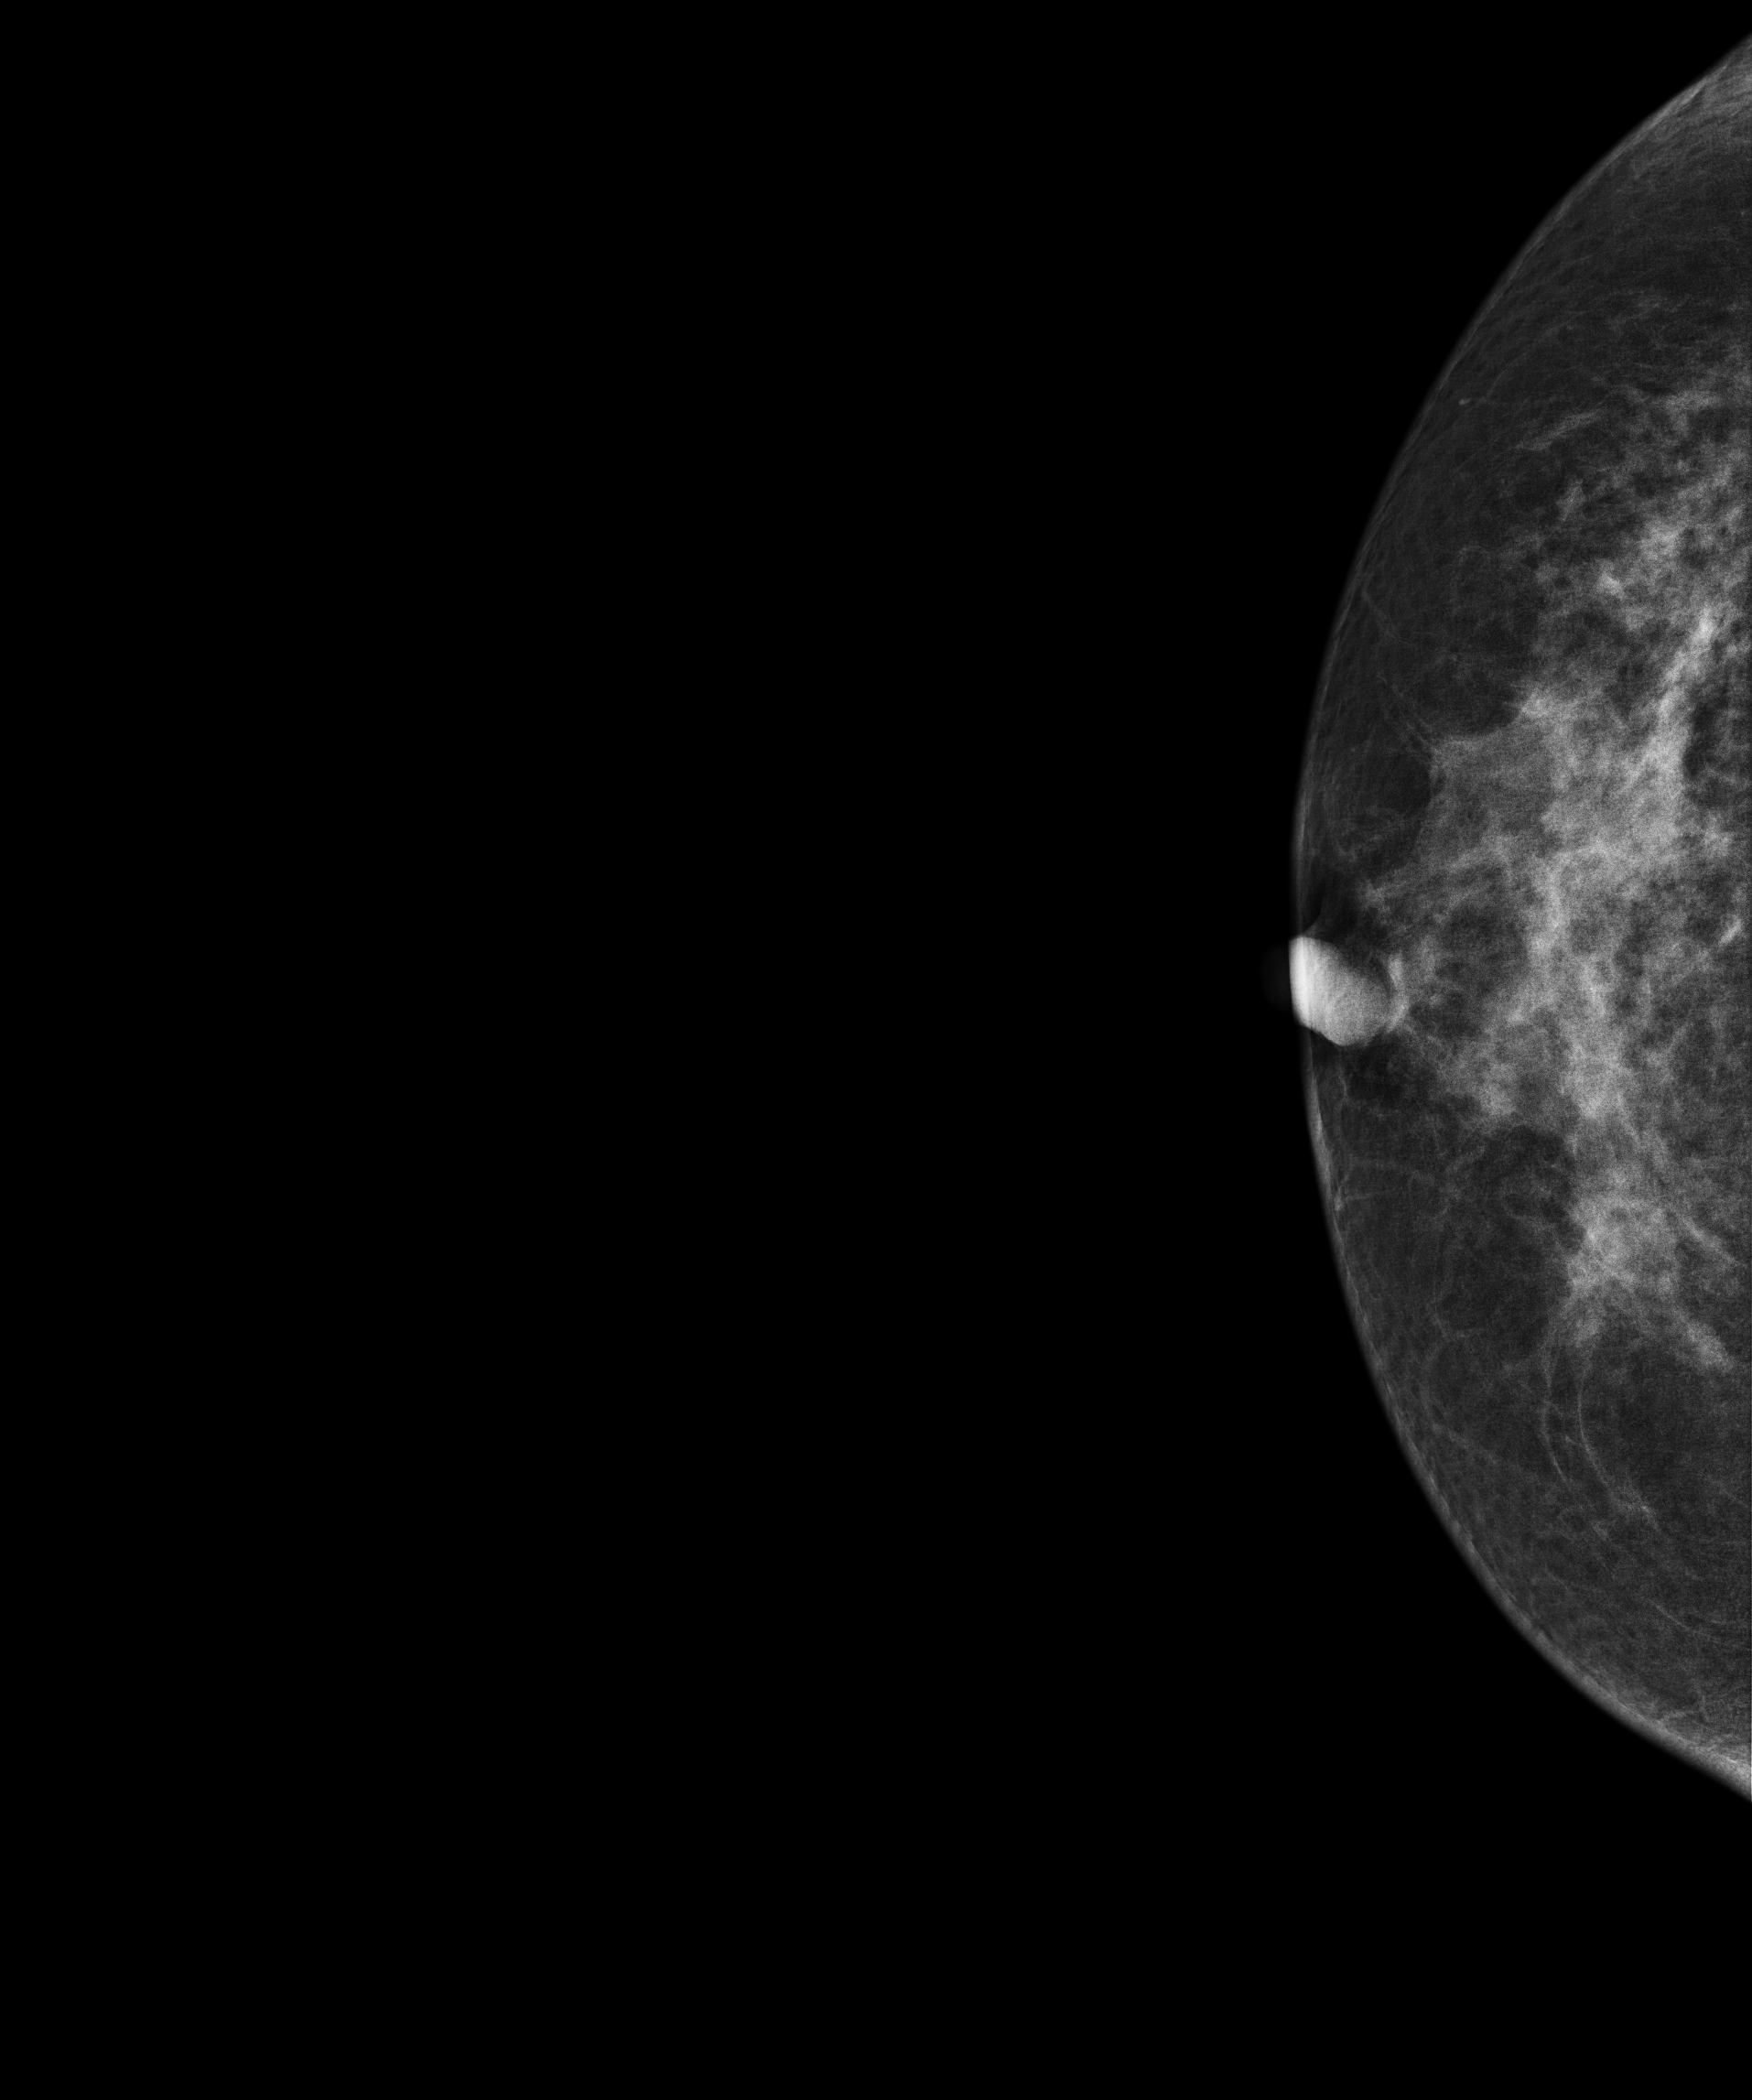
Right-breast mammogram, CC. Patient age 57.
Contralateral breast — no documented abnormality on this side.